CC mammogram of the right breast. Patient age 61.
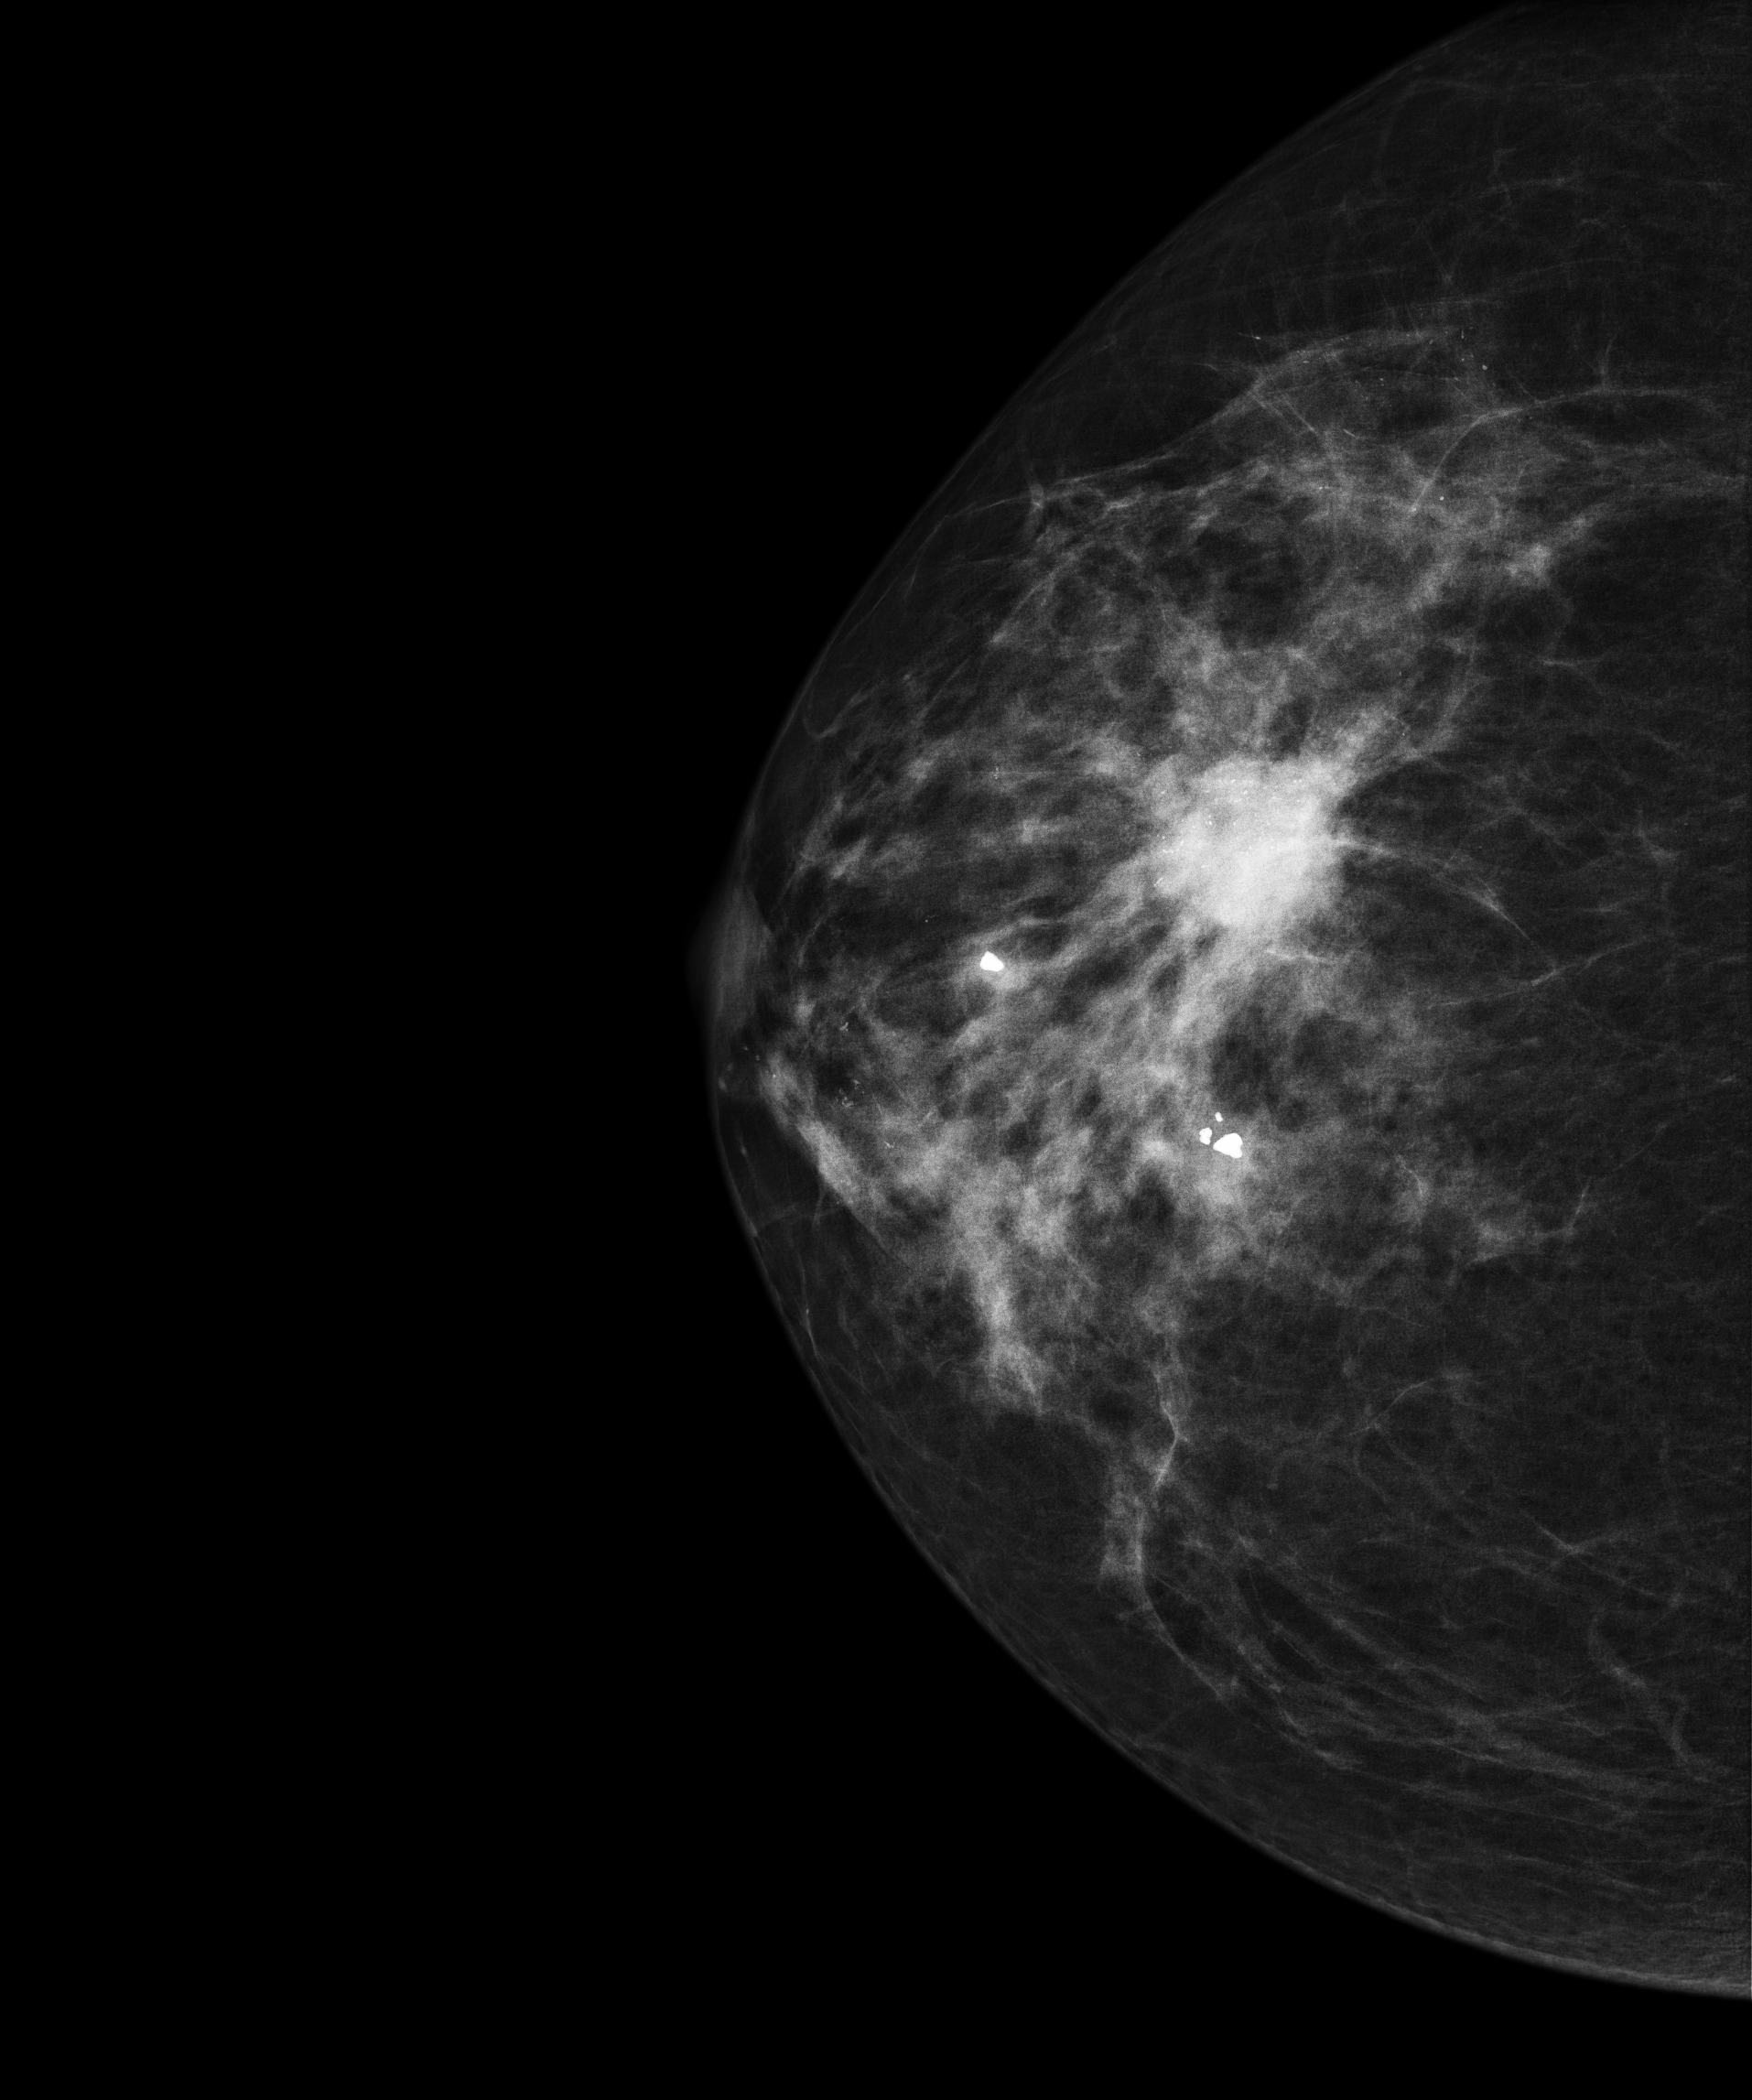
This breast has a mass and calcifications, pathology-confirmed malignant. Molecular subtype: HER2-enriched.